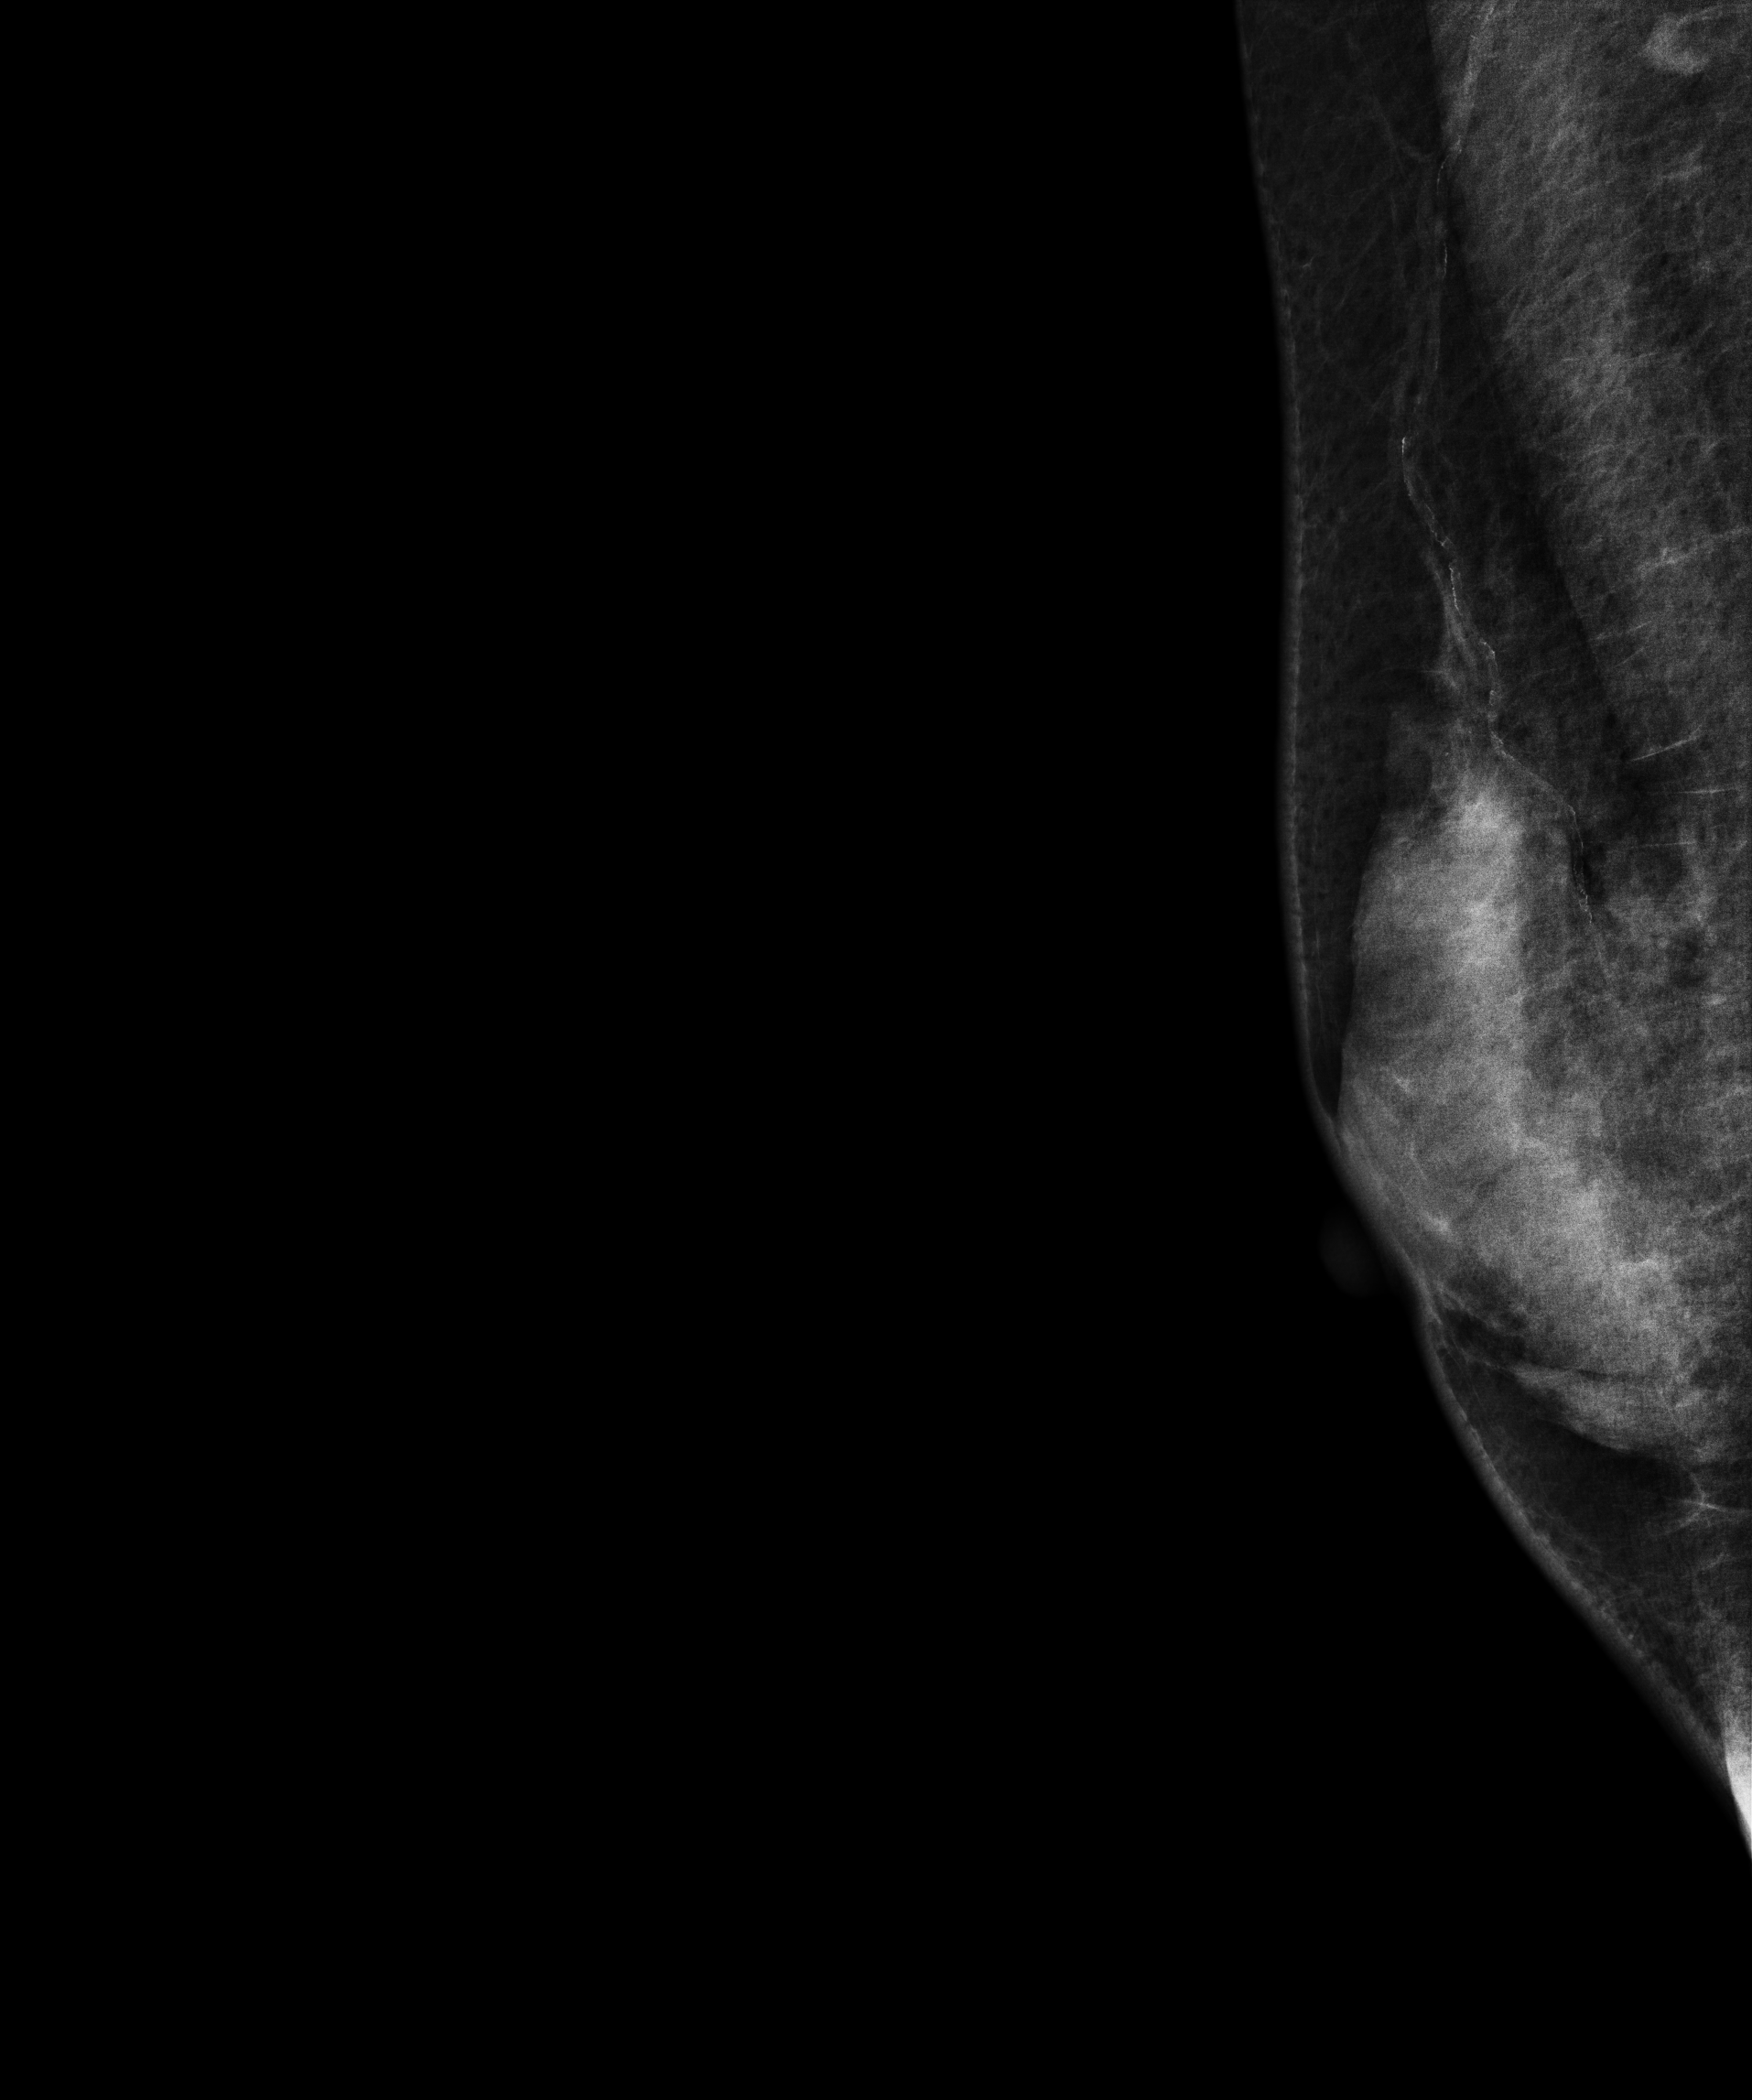
Digital mammography. Right breast, medio-lateral oblique projection. 63-year-old patient.
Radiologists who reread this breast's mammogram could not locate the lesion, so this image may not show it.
This breast has a mass, biopsy-proven benign.